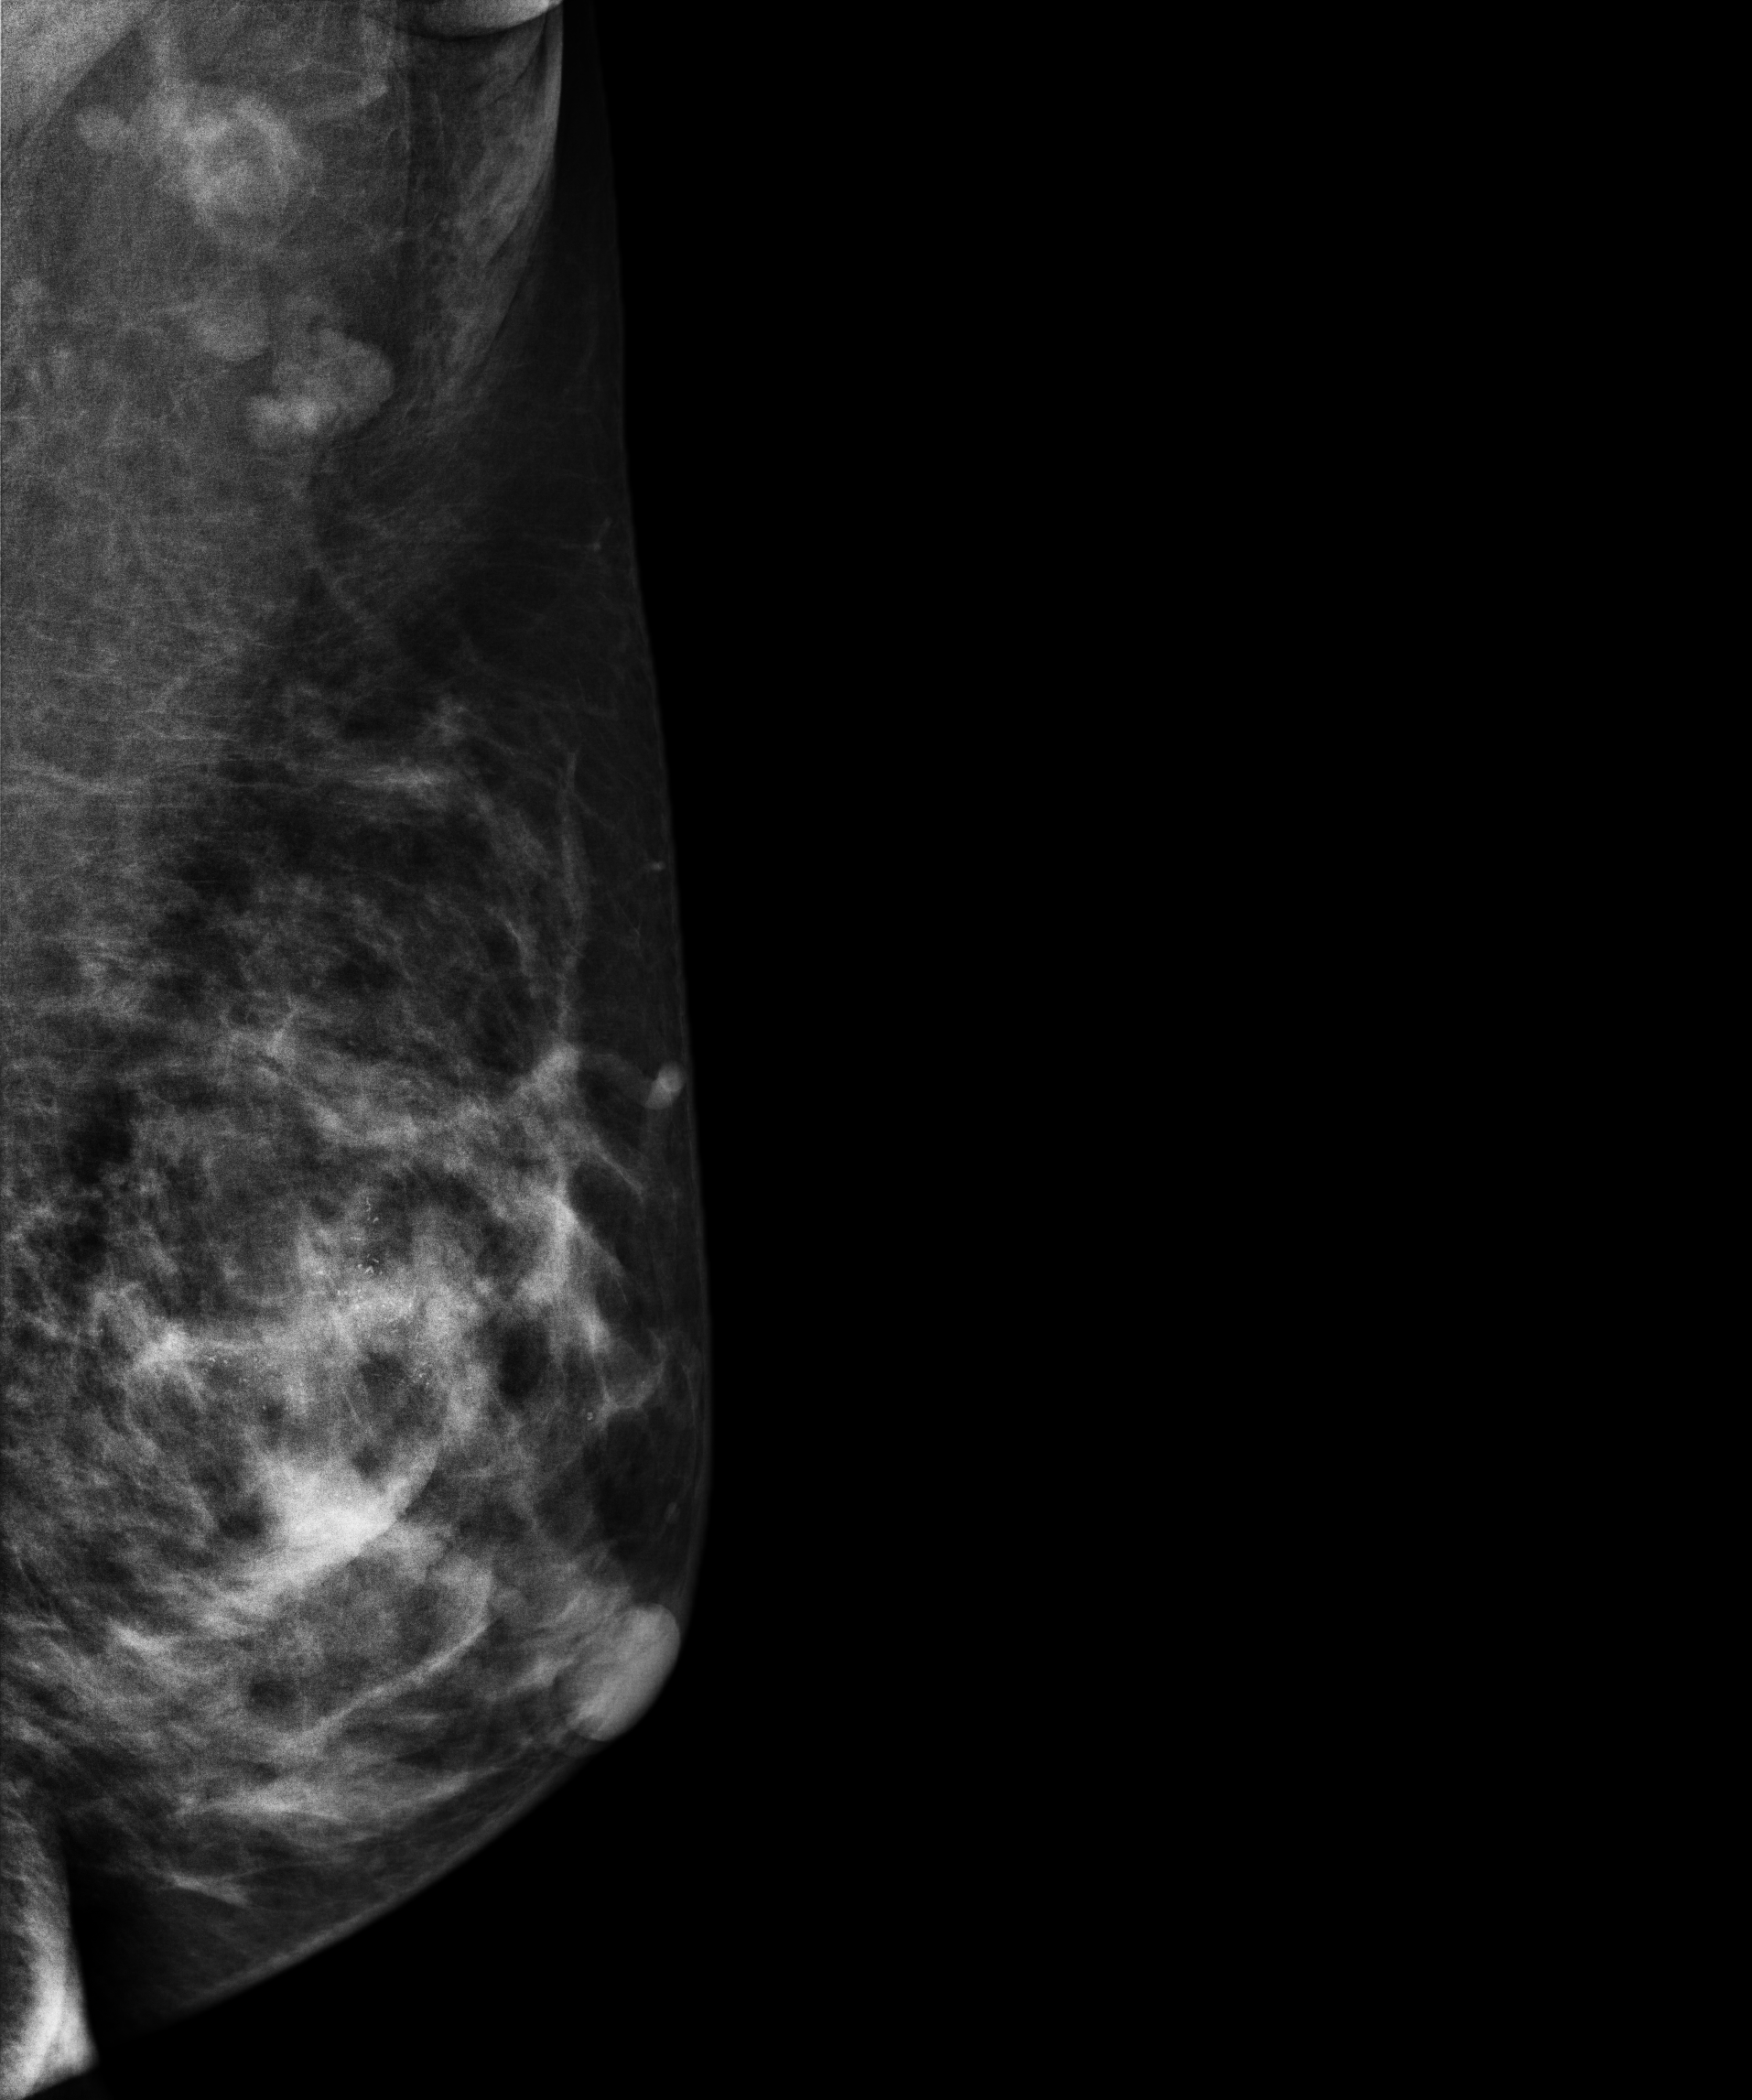
MLO mammogram of the left breast. 41-year-old patient.
This breast has calcifications, biopsy-confirmed malignant.